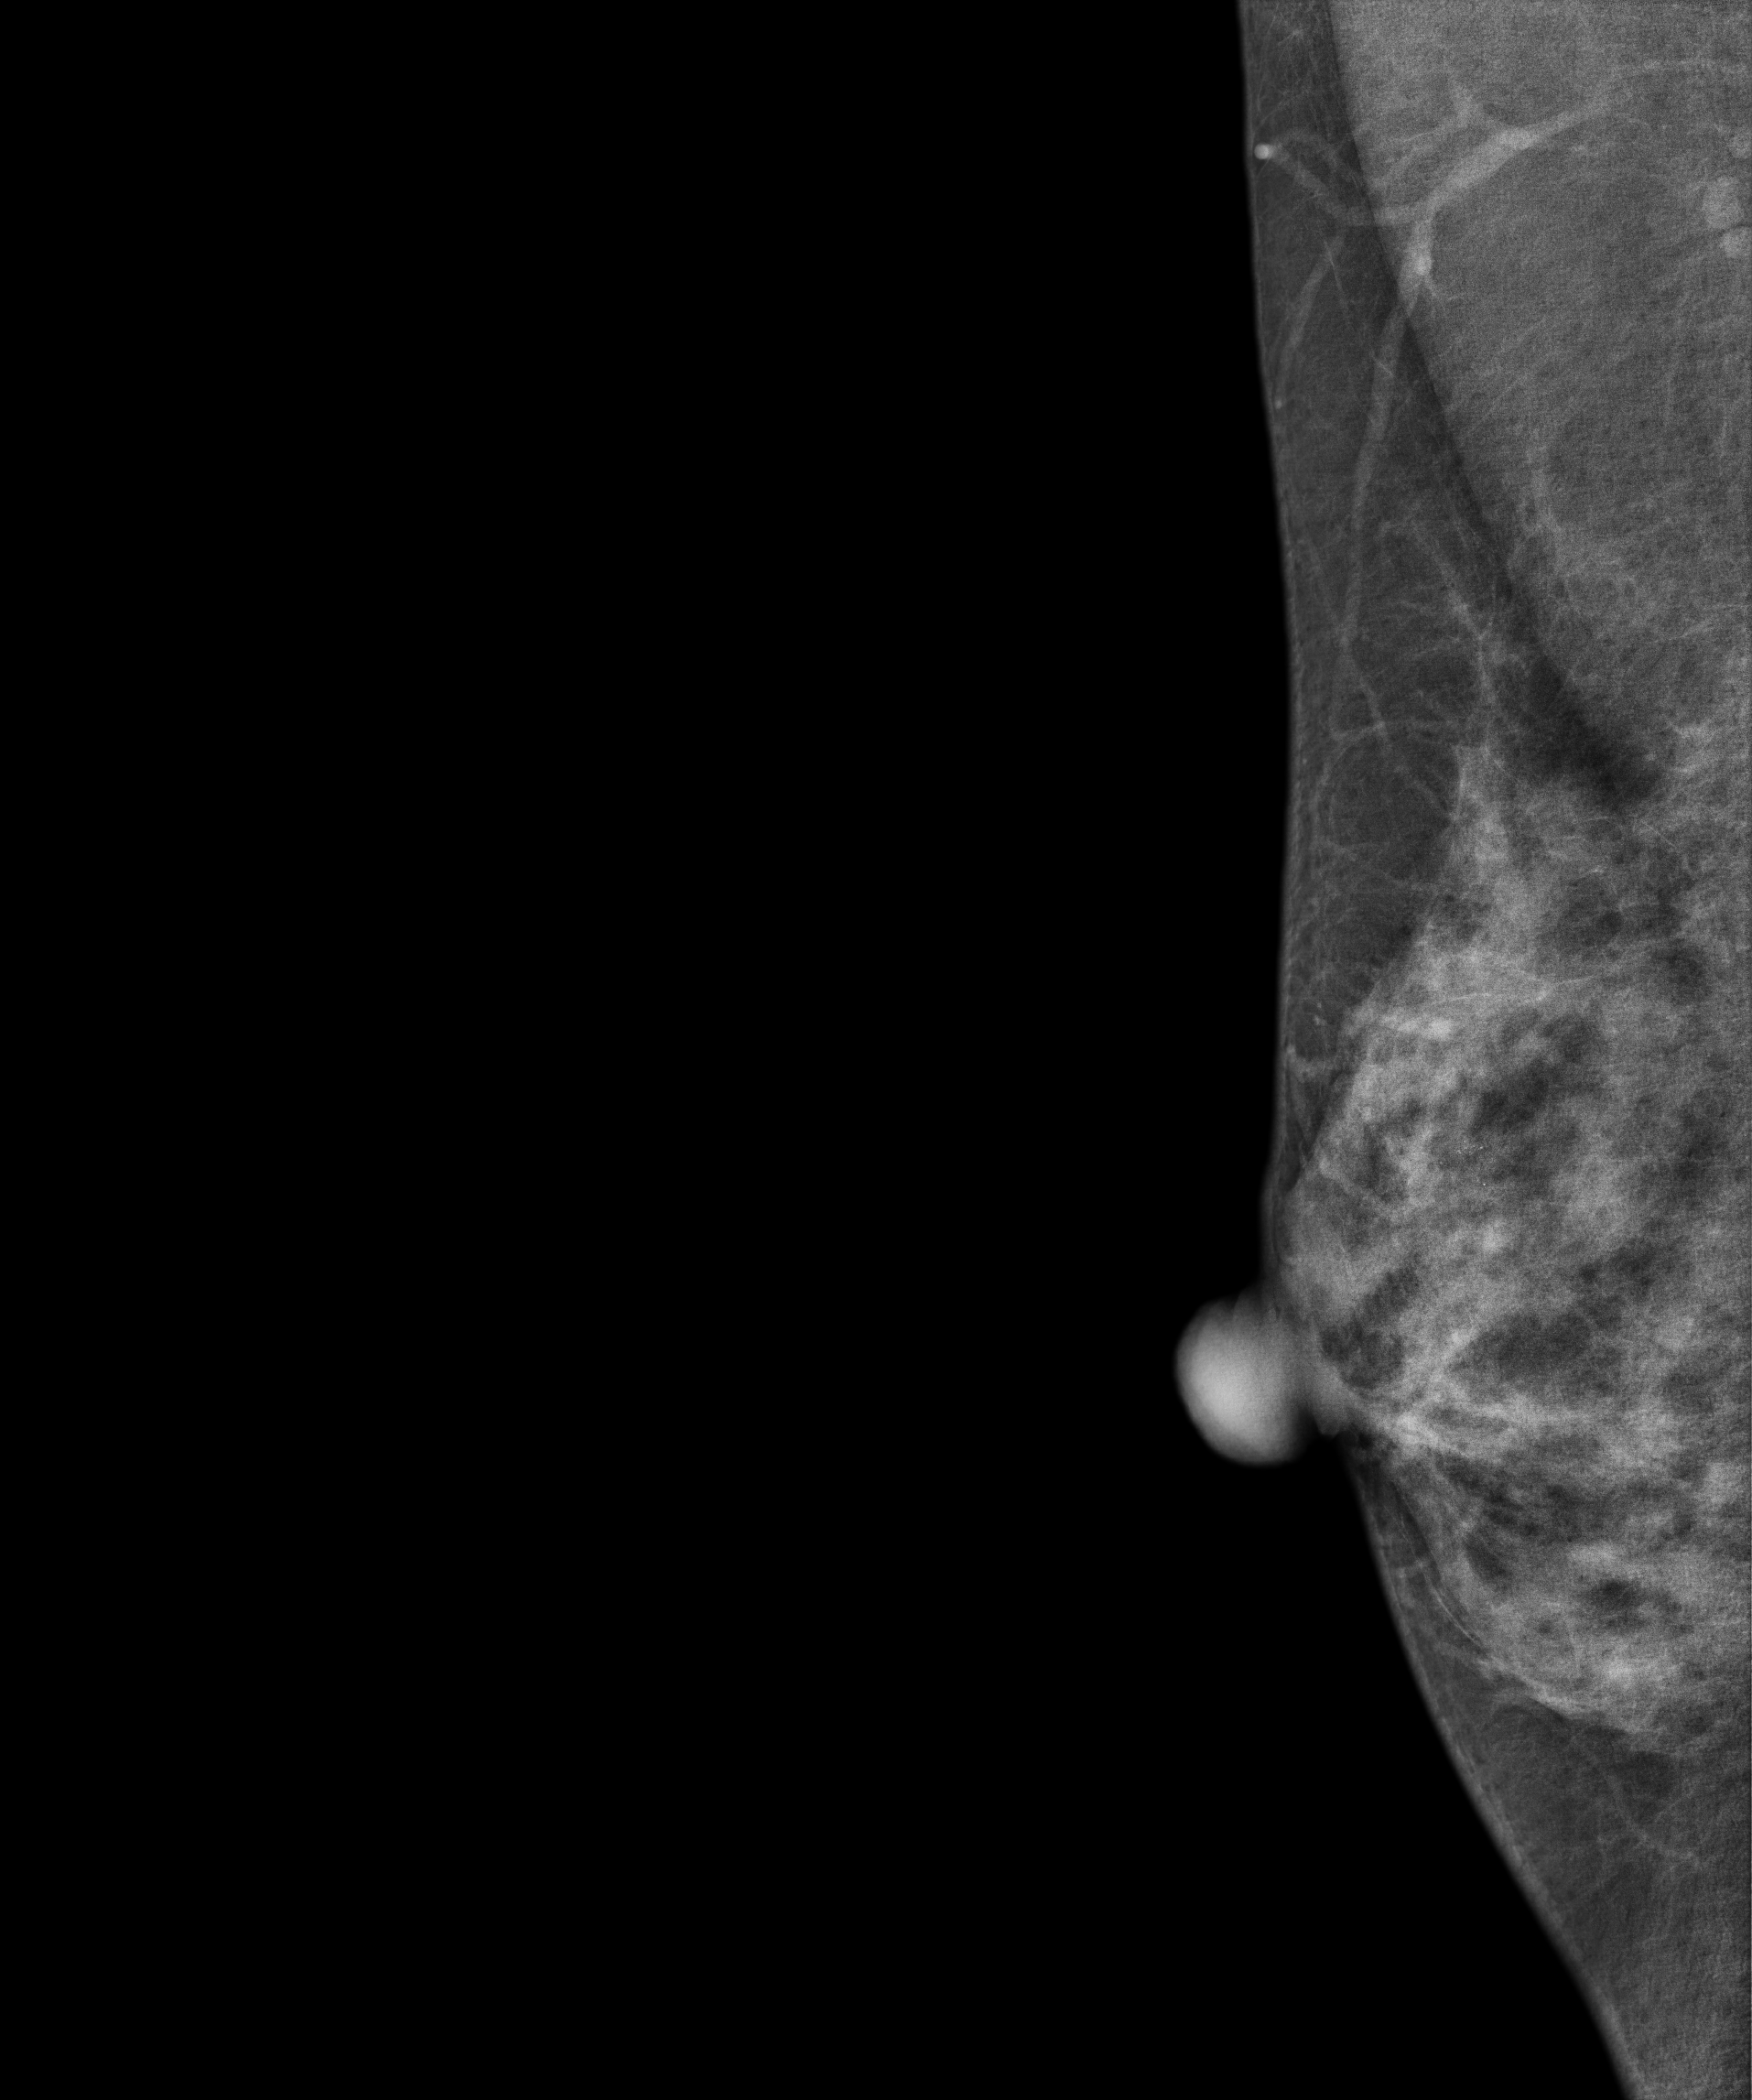
Mammogram, right breast, MLO view. 46 y/o patient.
Contralateral breast — no documented abnormality on this side.